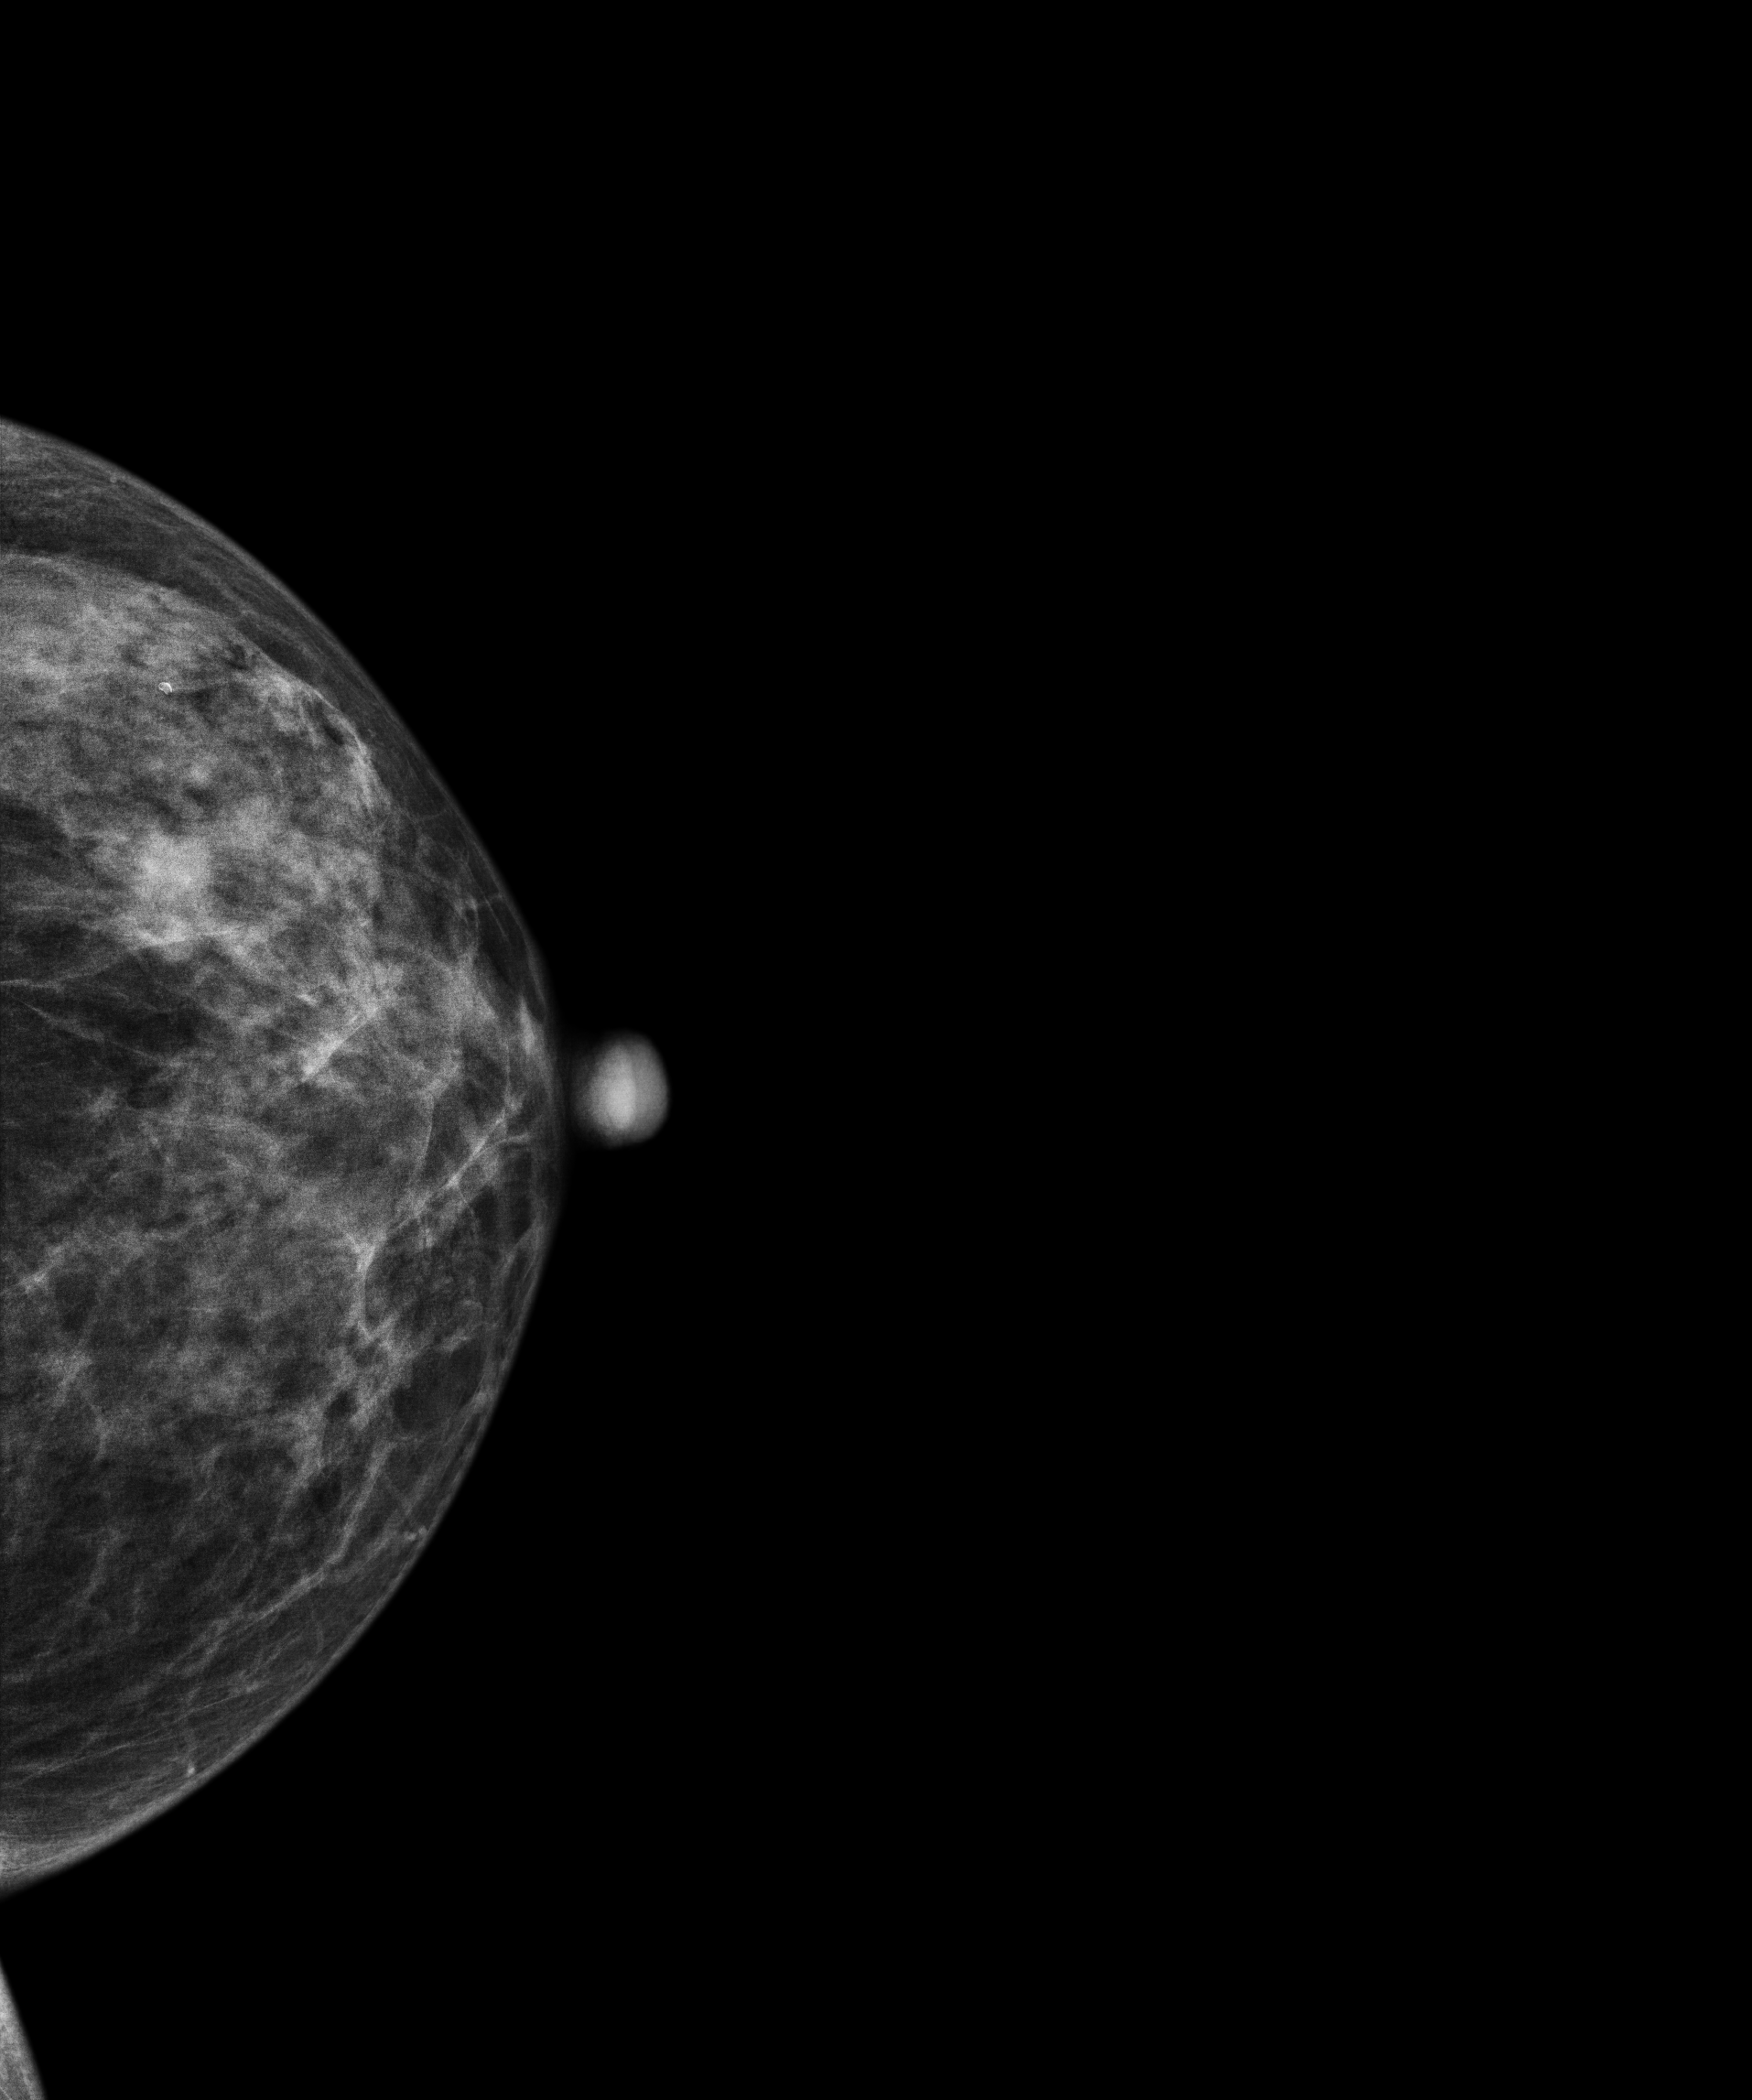
Digital mammography. Left breast, CC projection. 37-year-old patient.
This breast has a mass, biopsy-confirmed malignant.